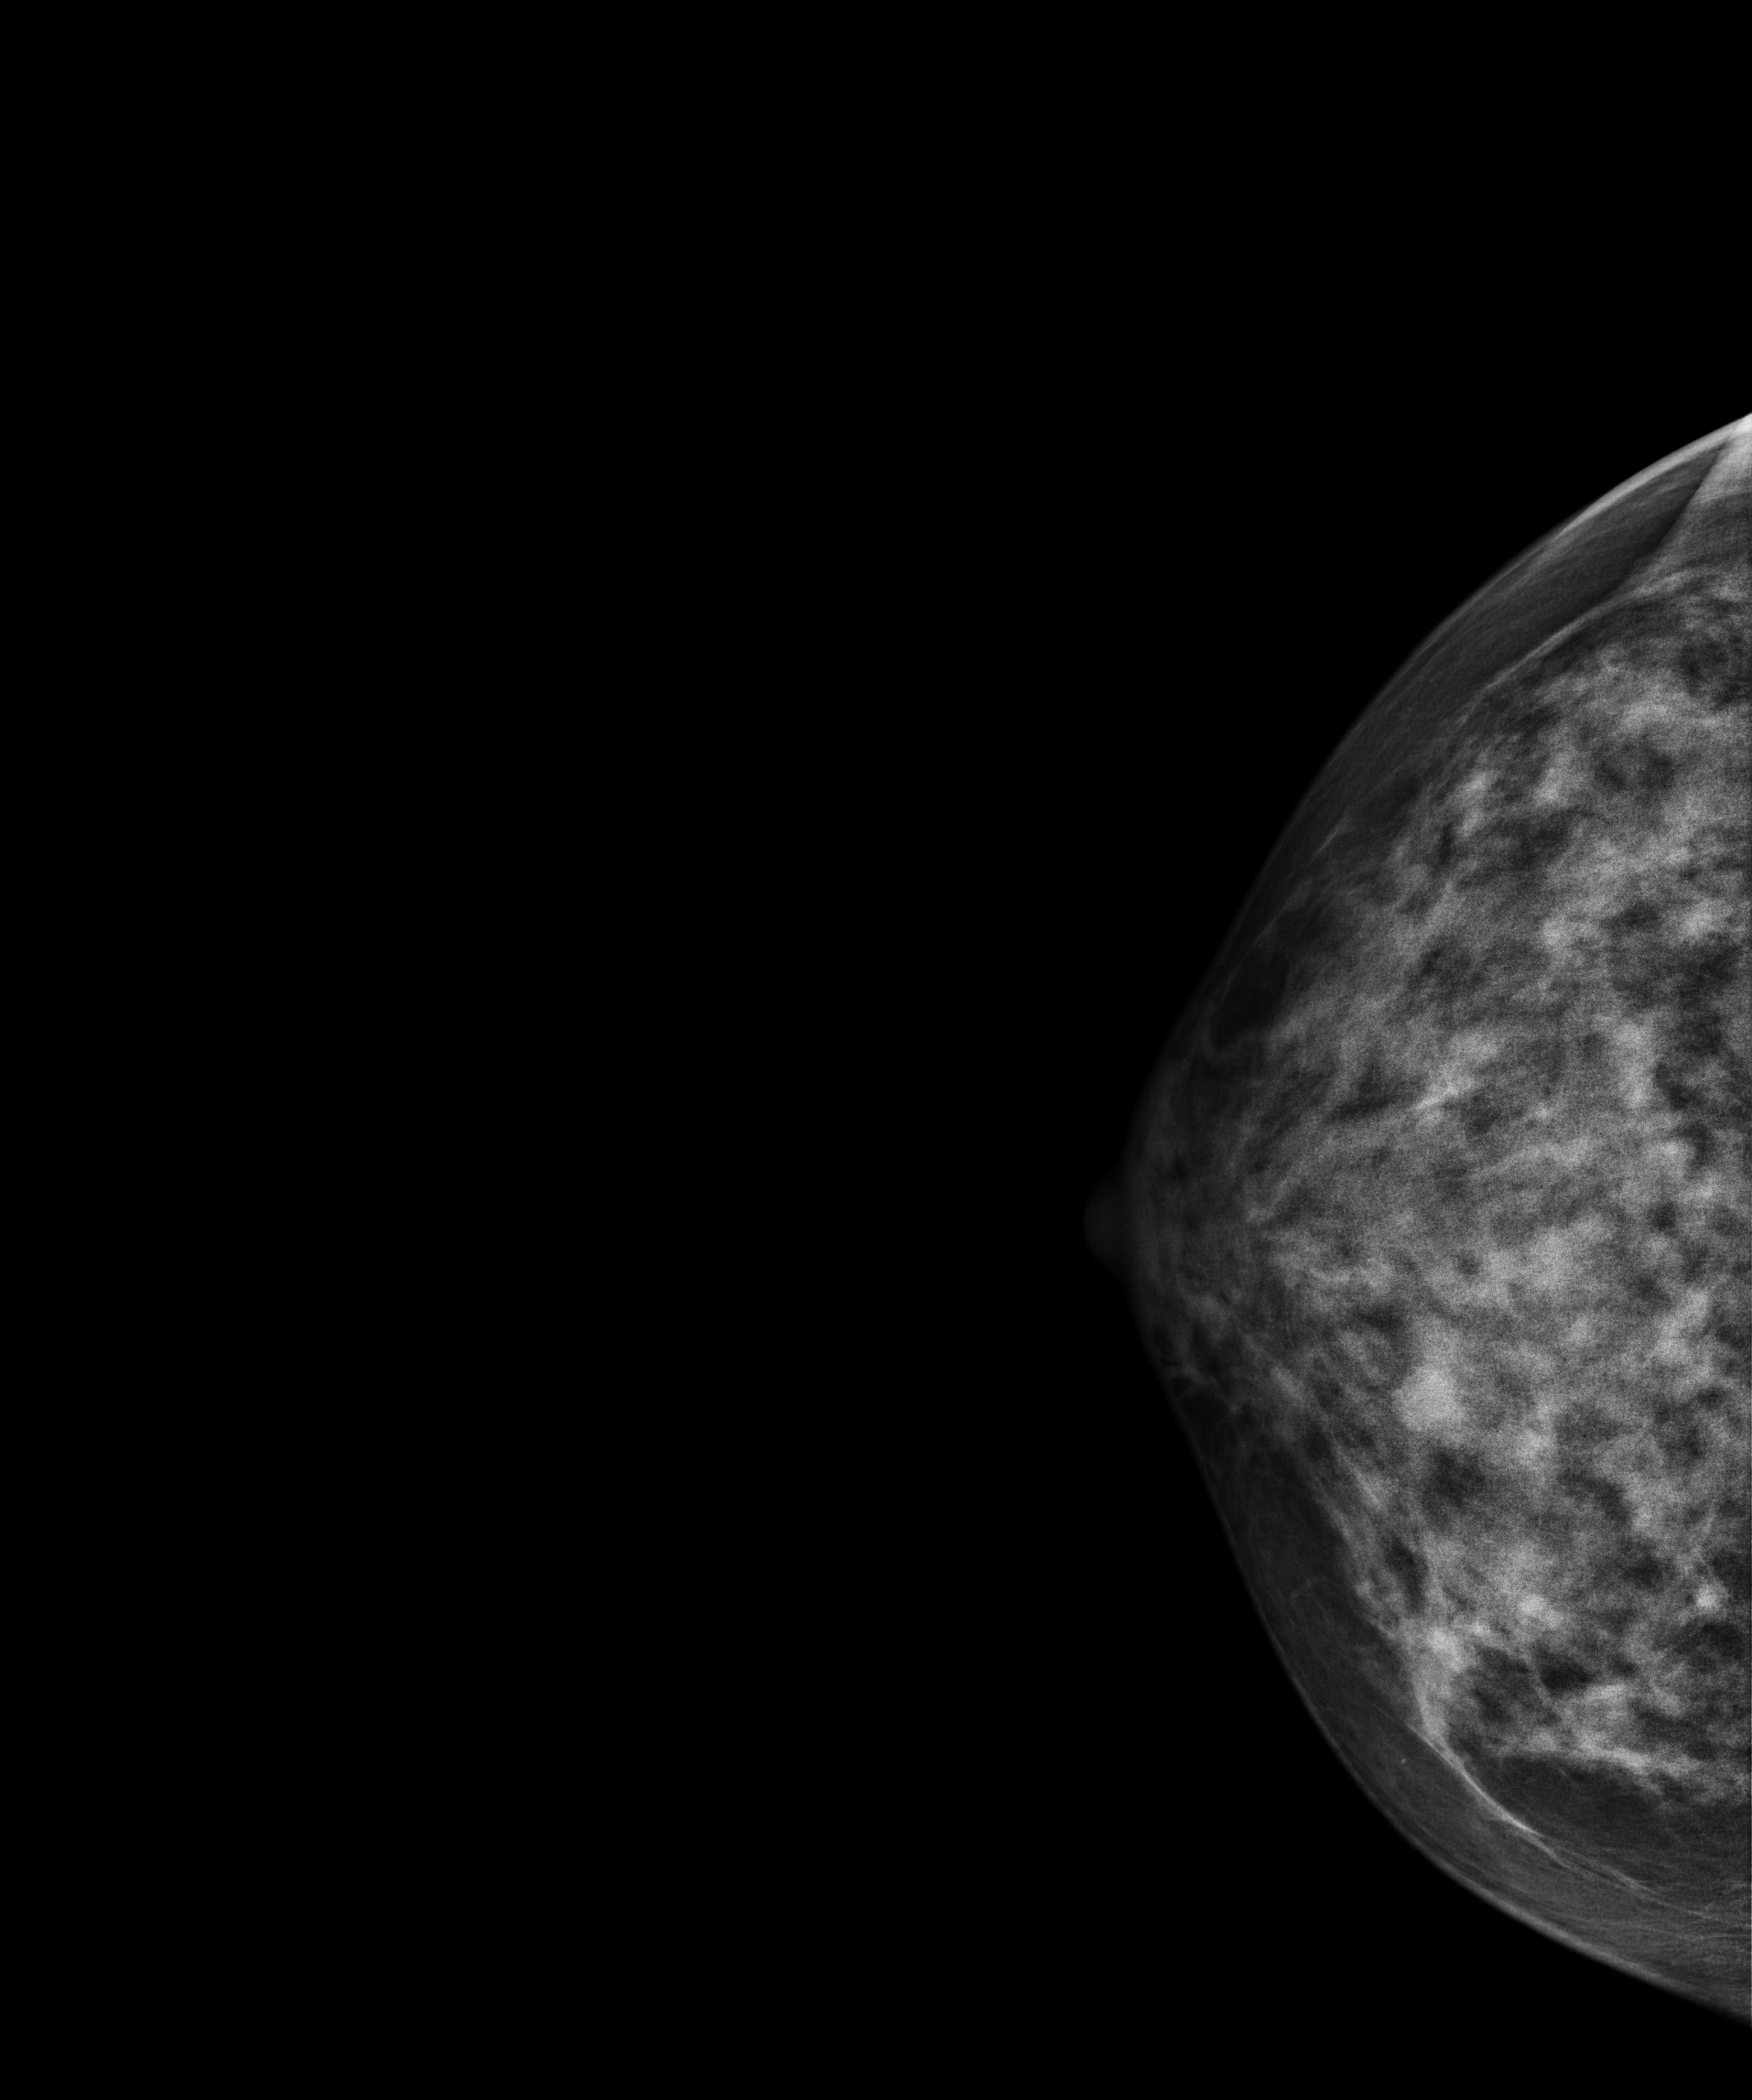
Digital mammography. Right breast, CC projection. 38-year-old patient.
This breast has a mass, pathology-confirmed benign.